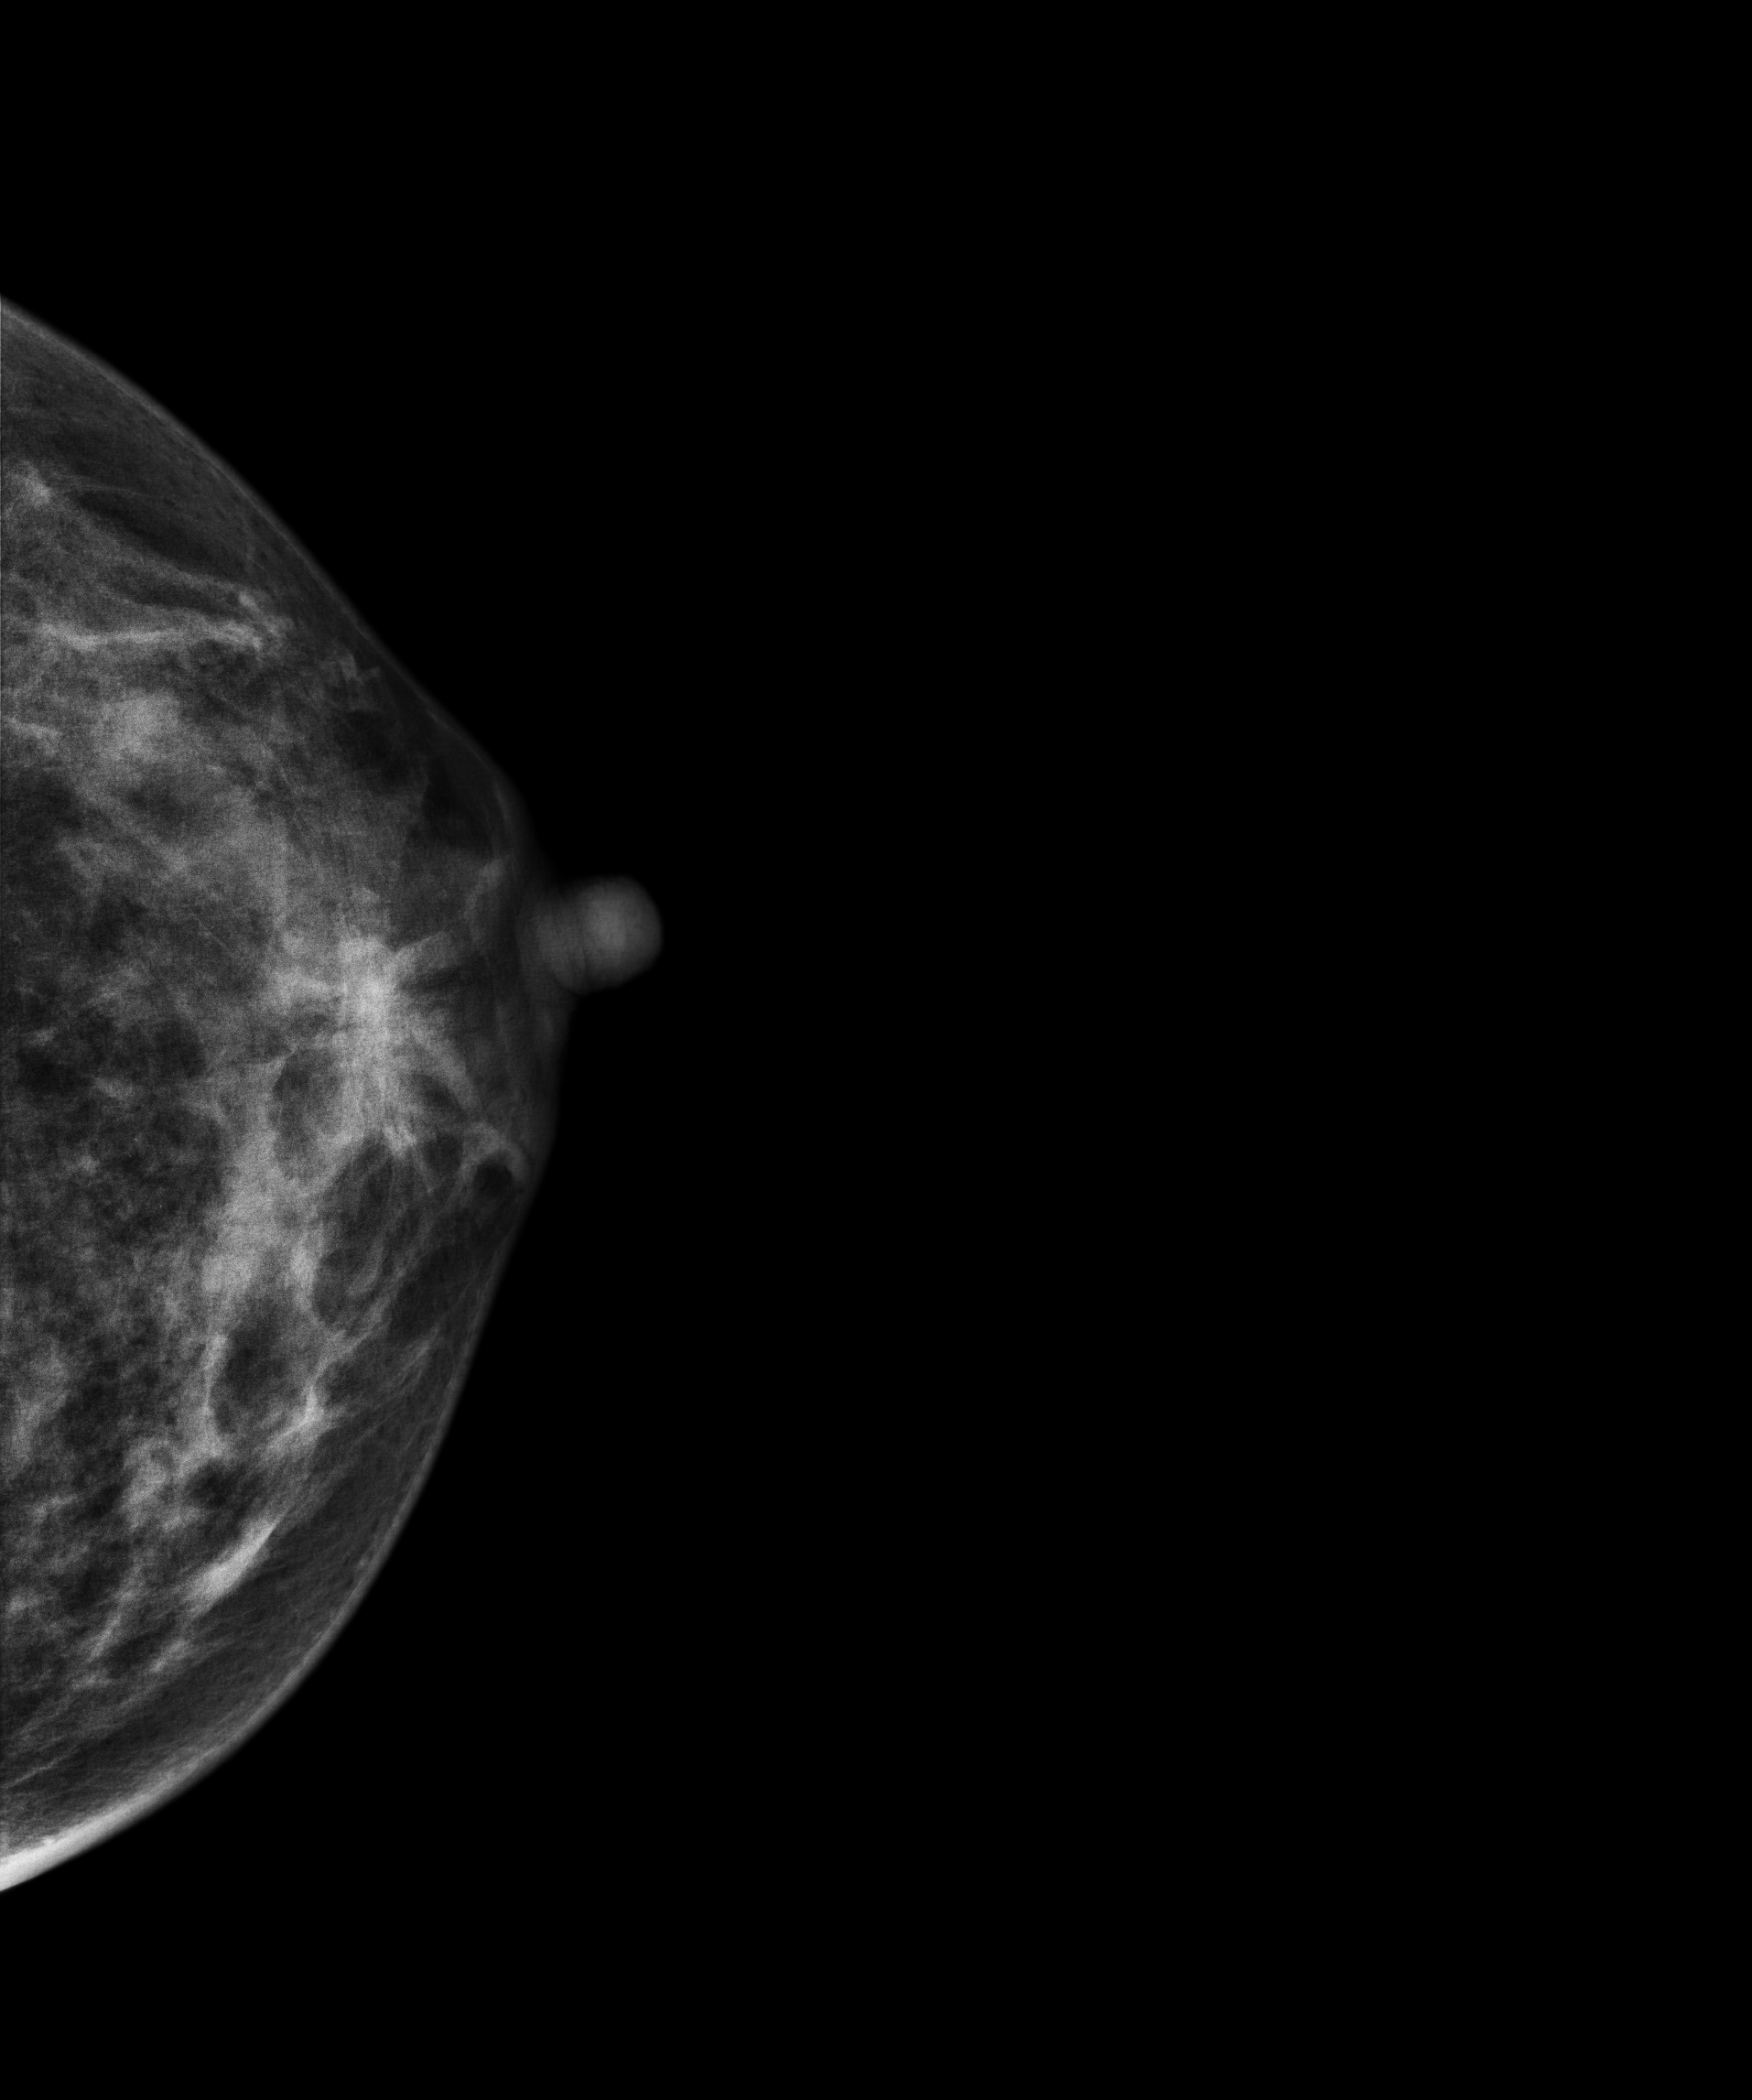
Left-breast mammogram, cranio-caudal. Patient age 37.
This breast has a mass, pathology-confirmed malignant.